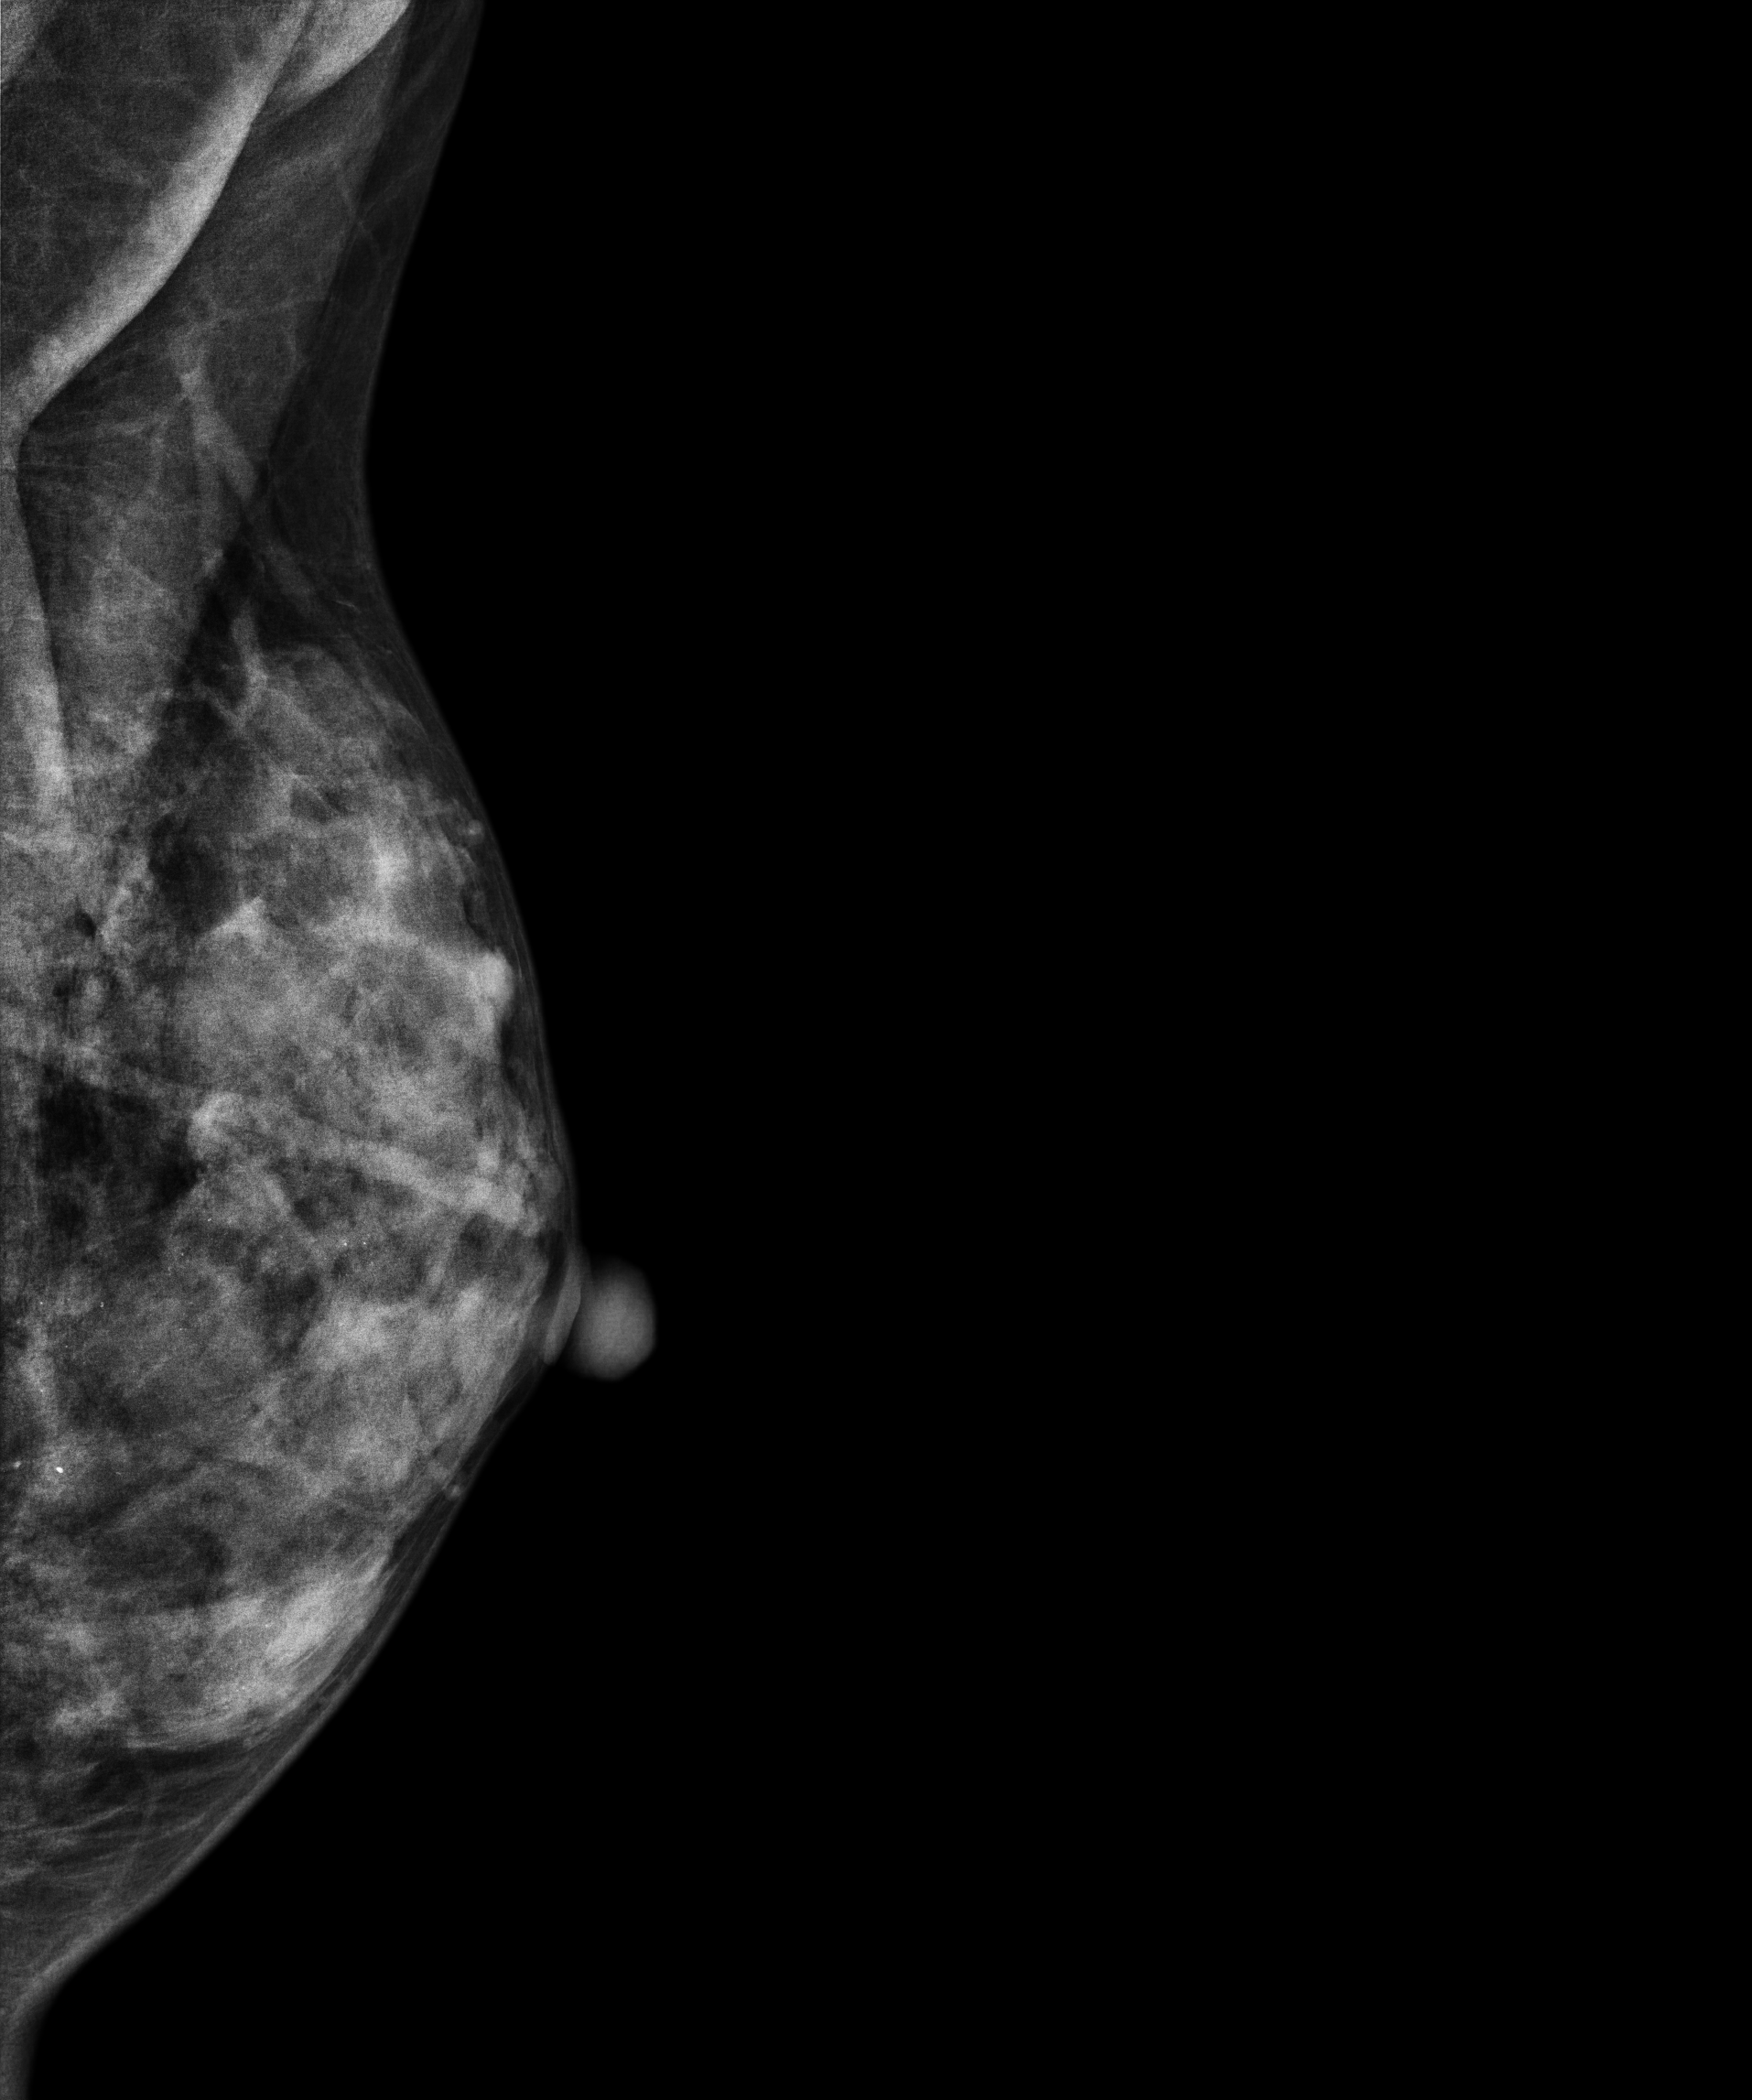
MLO mammogram of the left breast. 41 y/o patient.
This breast has calcifications, histologically confirmed malignant. Molecular subtype: triple-negative.